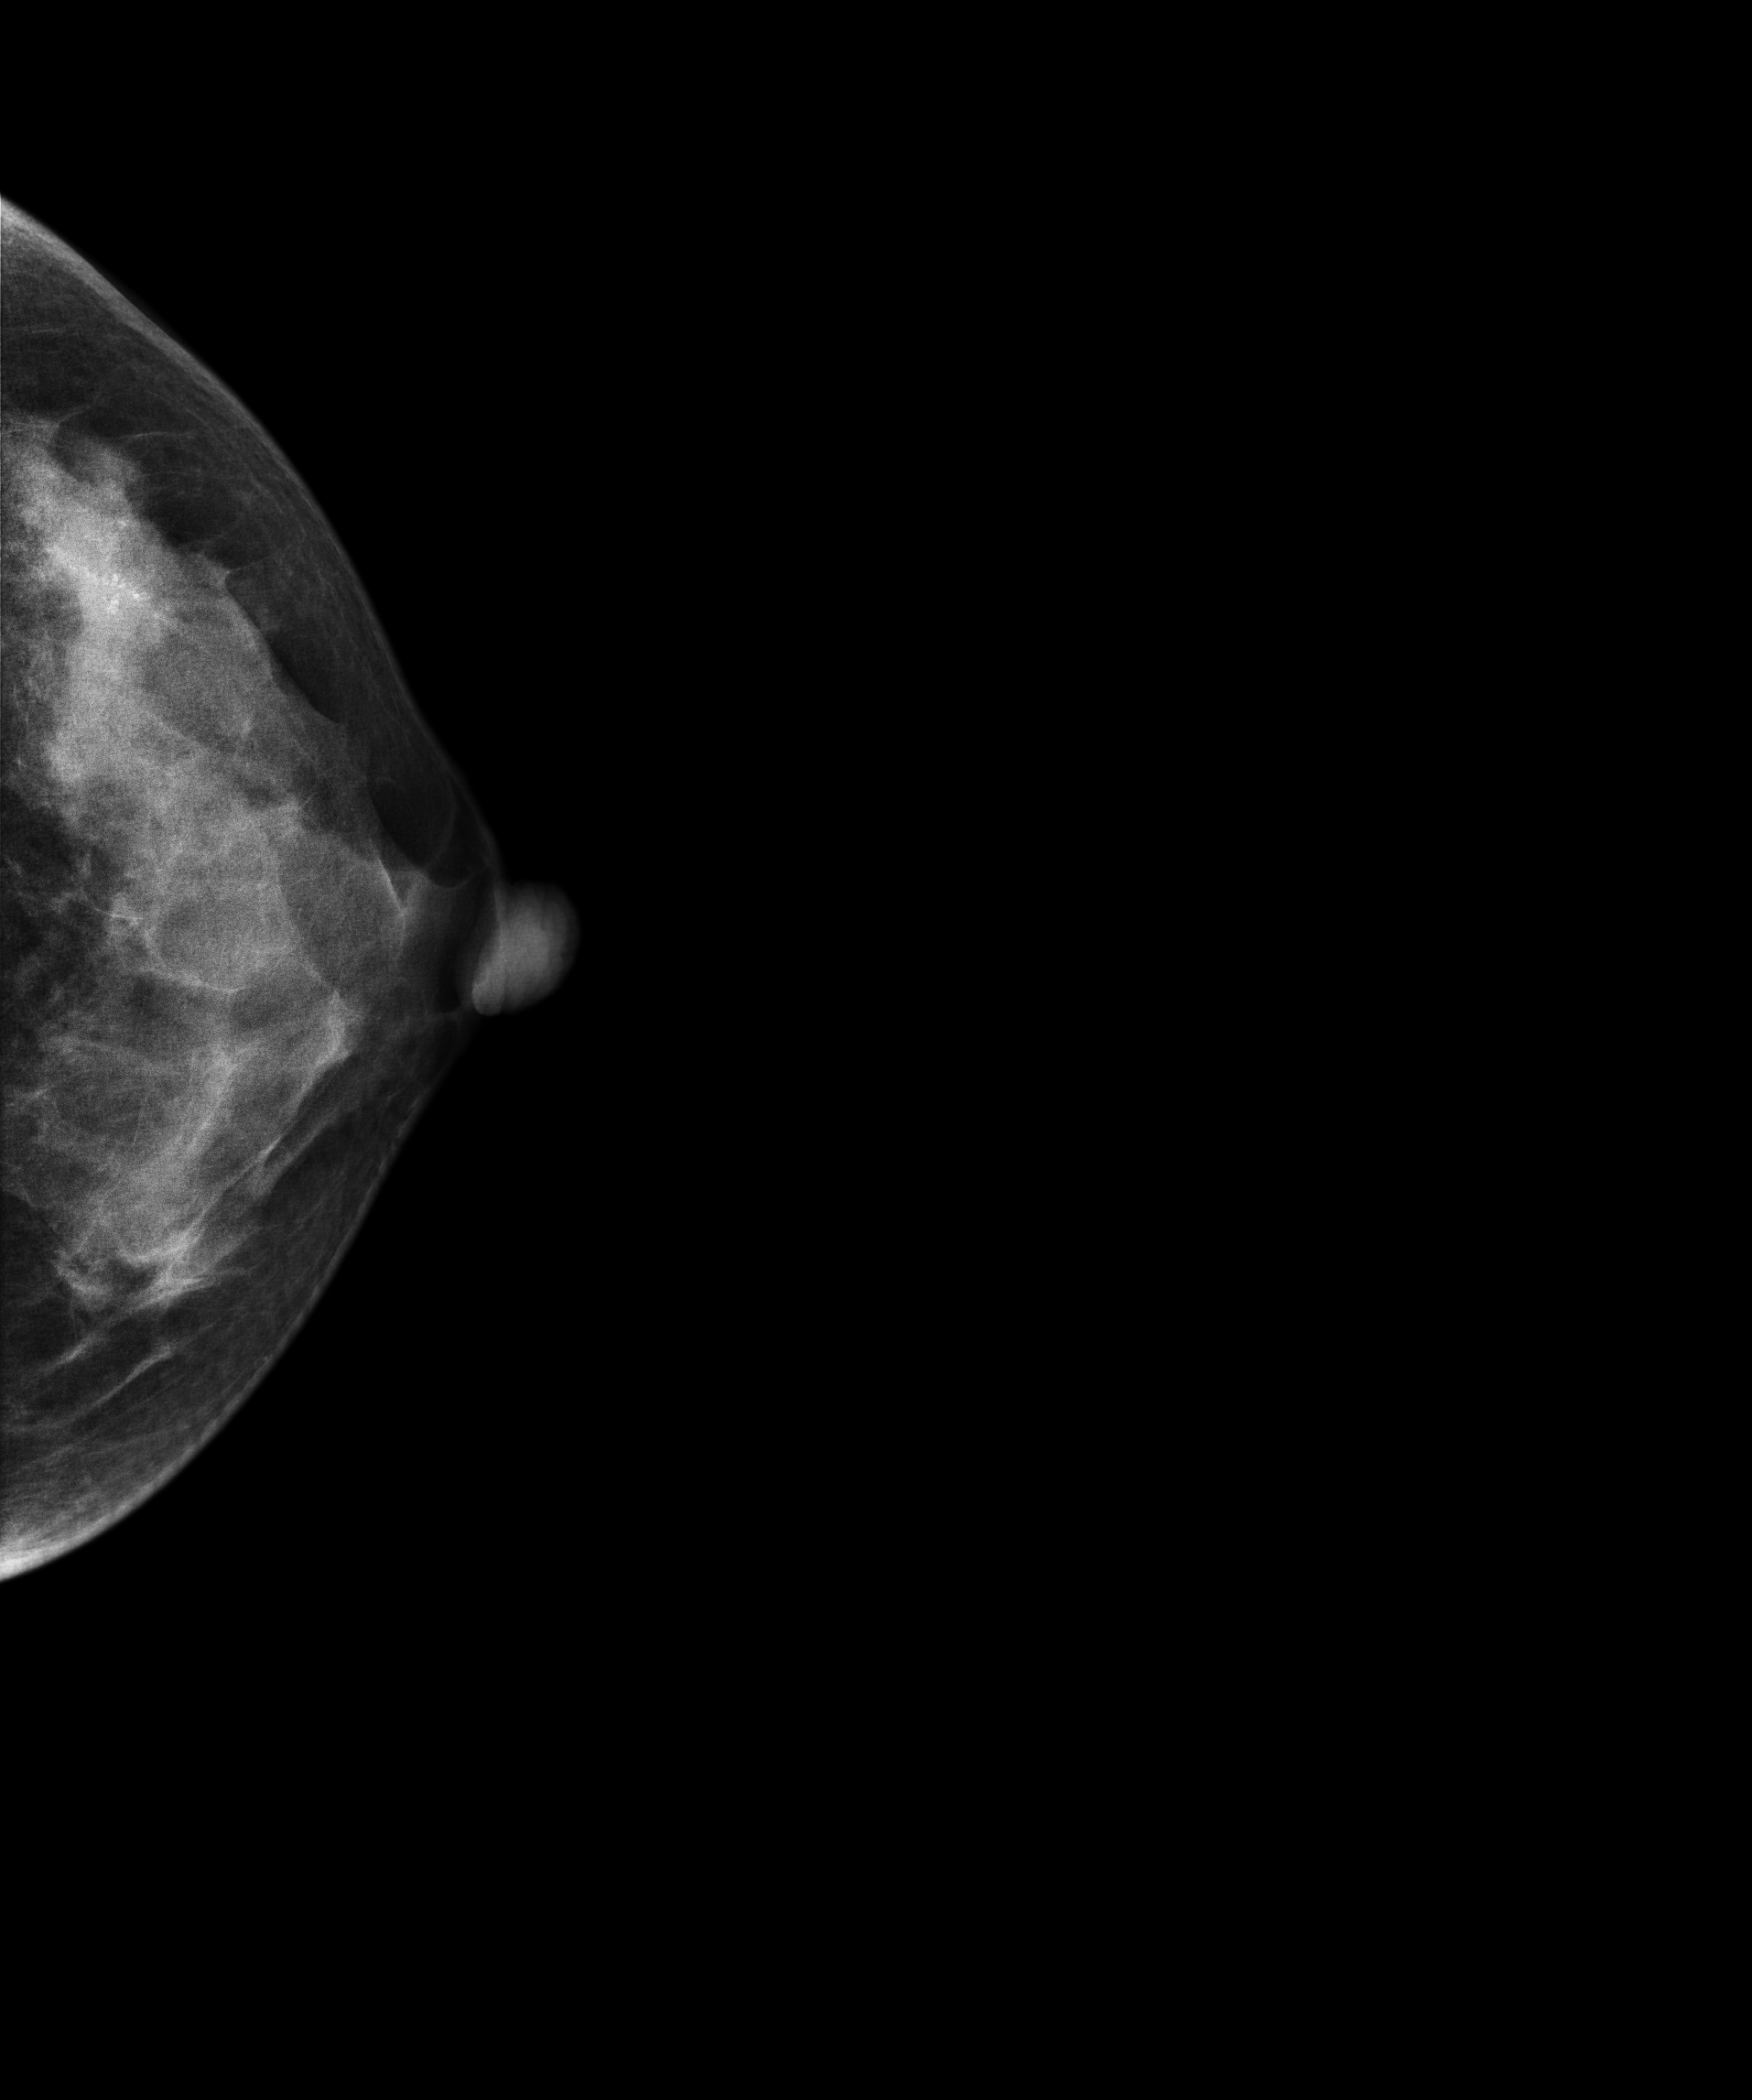
Left-breast mammogram, CC. 44-year-old patient.
This breast has calcifications, biopsy-confirmed malignant.